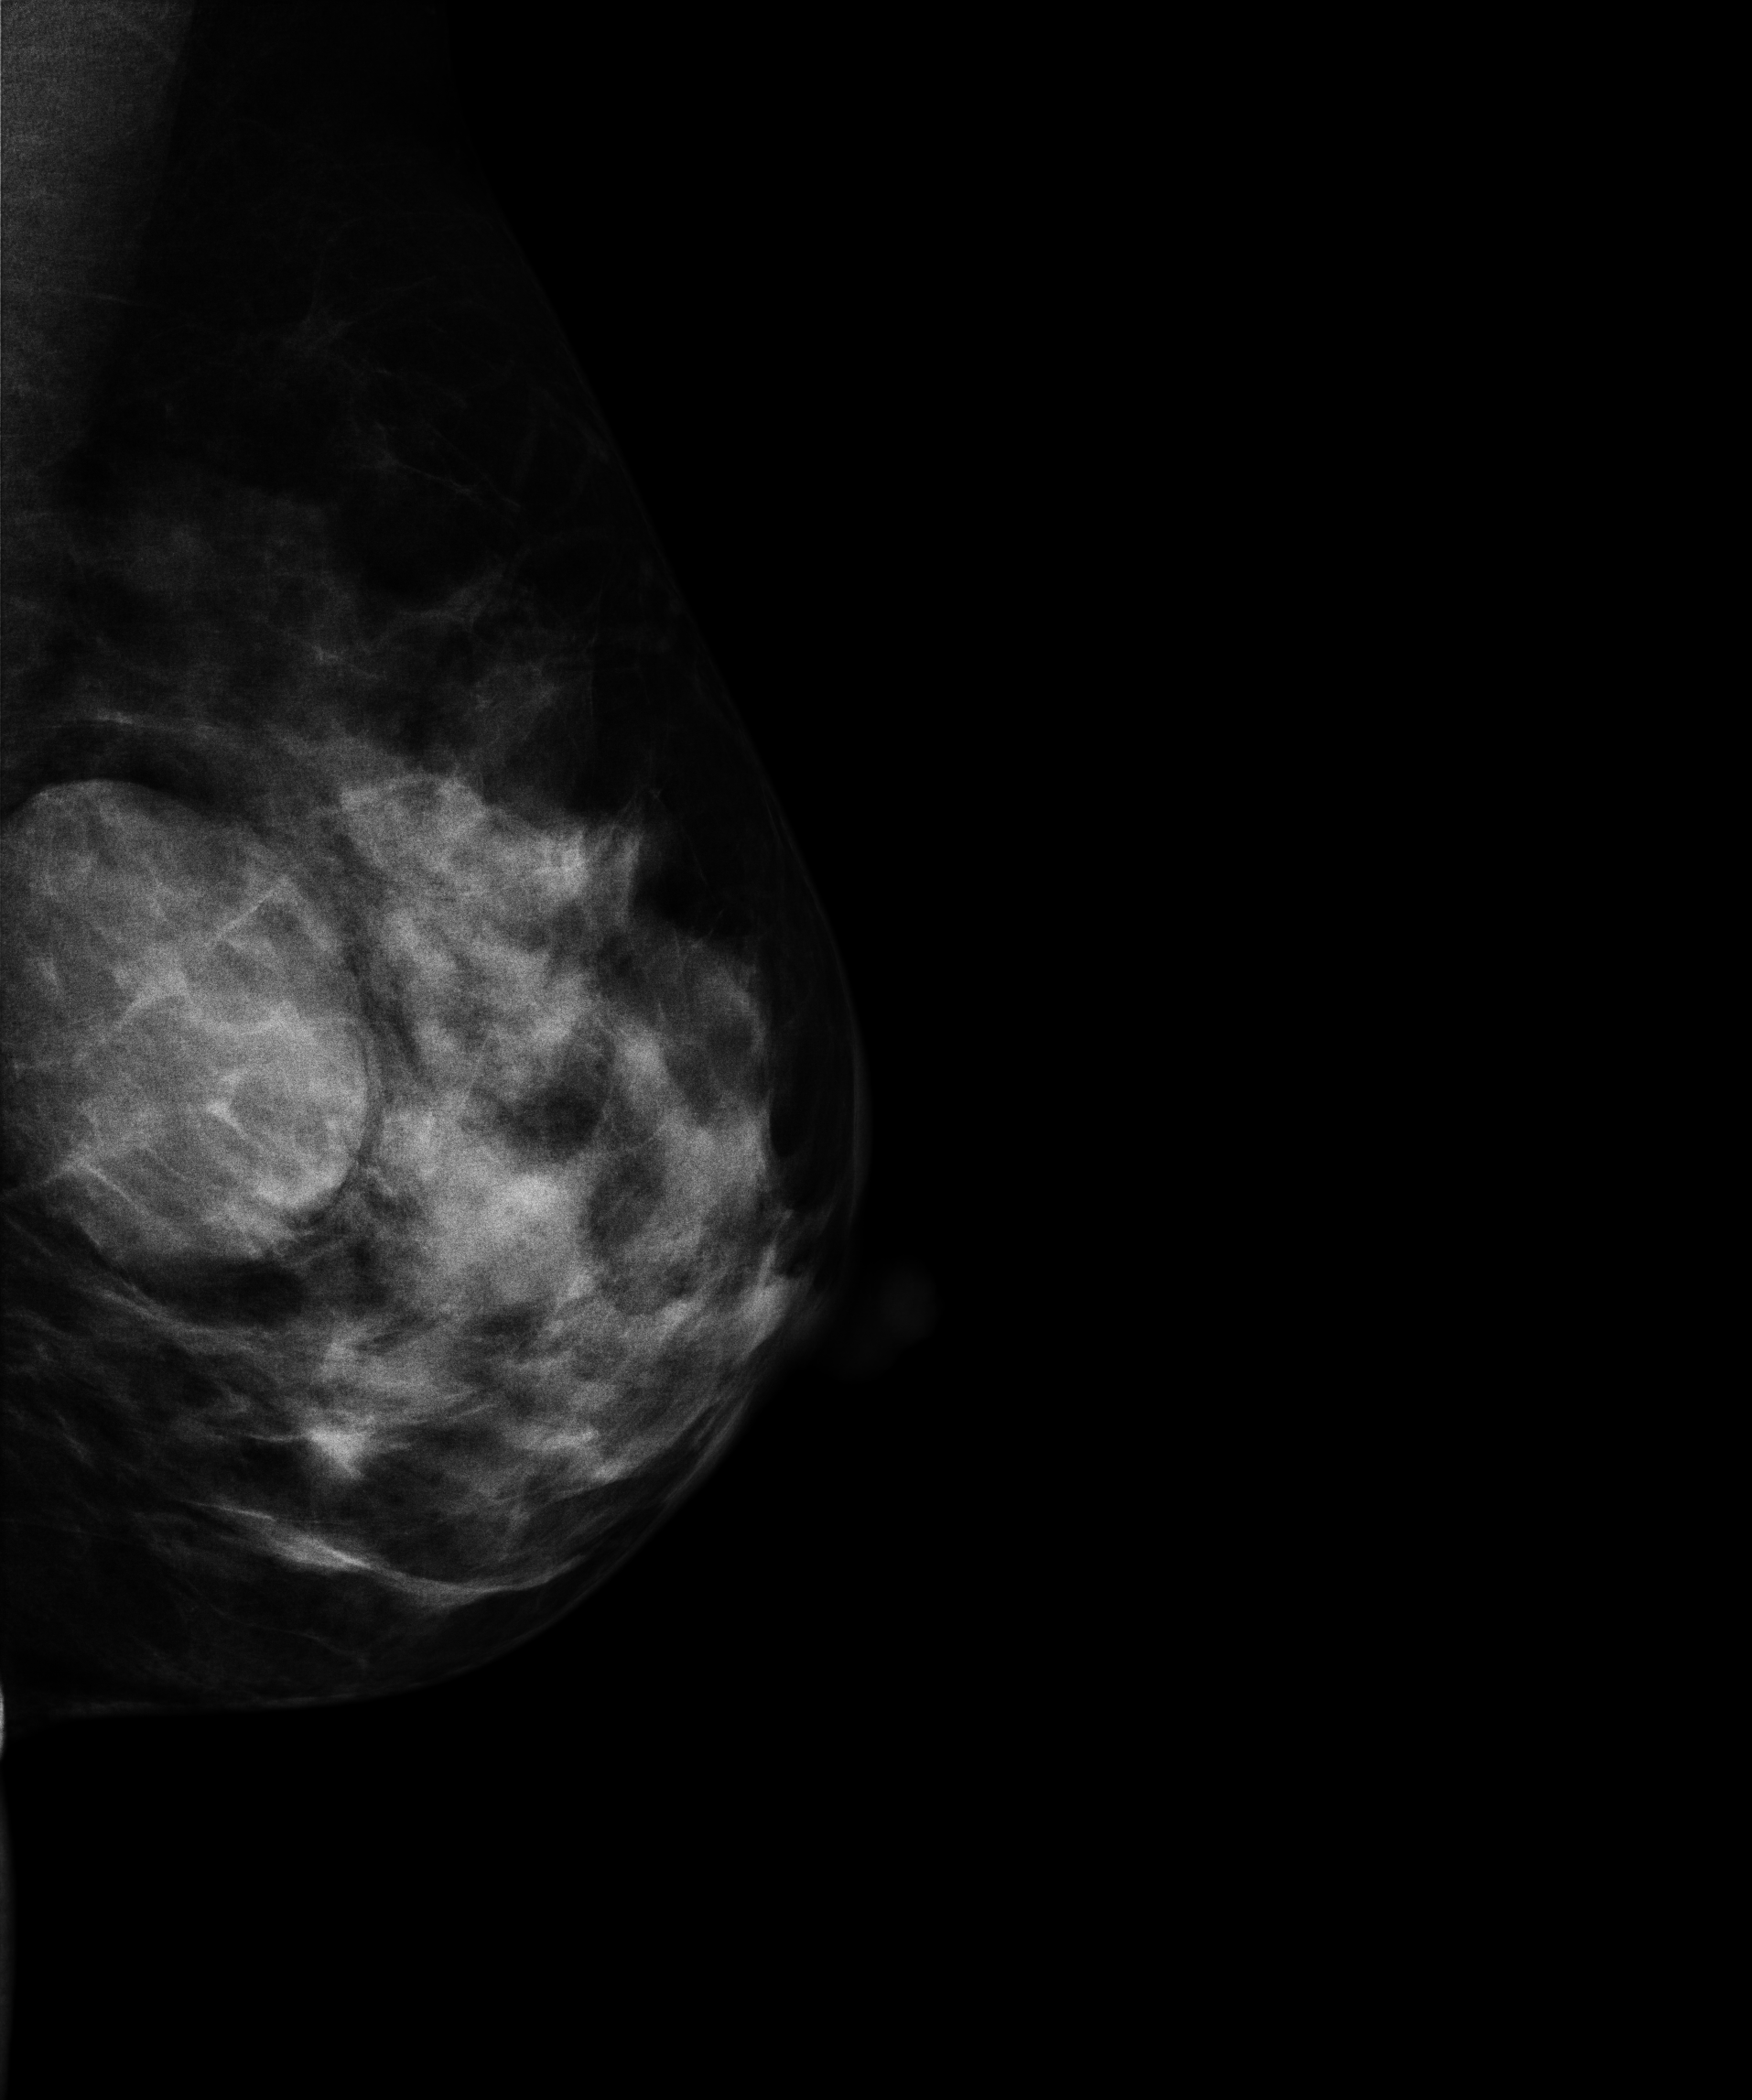
MLO mammogram of the left breast. Patient age 41.
This breast has a mass, biopsy-proven benign.